Mammogram, left breast, medio-lateral oblique view. 50-year-old patient.
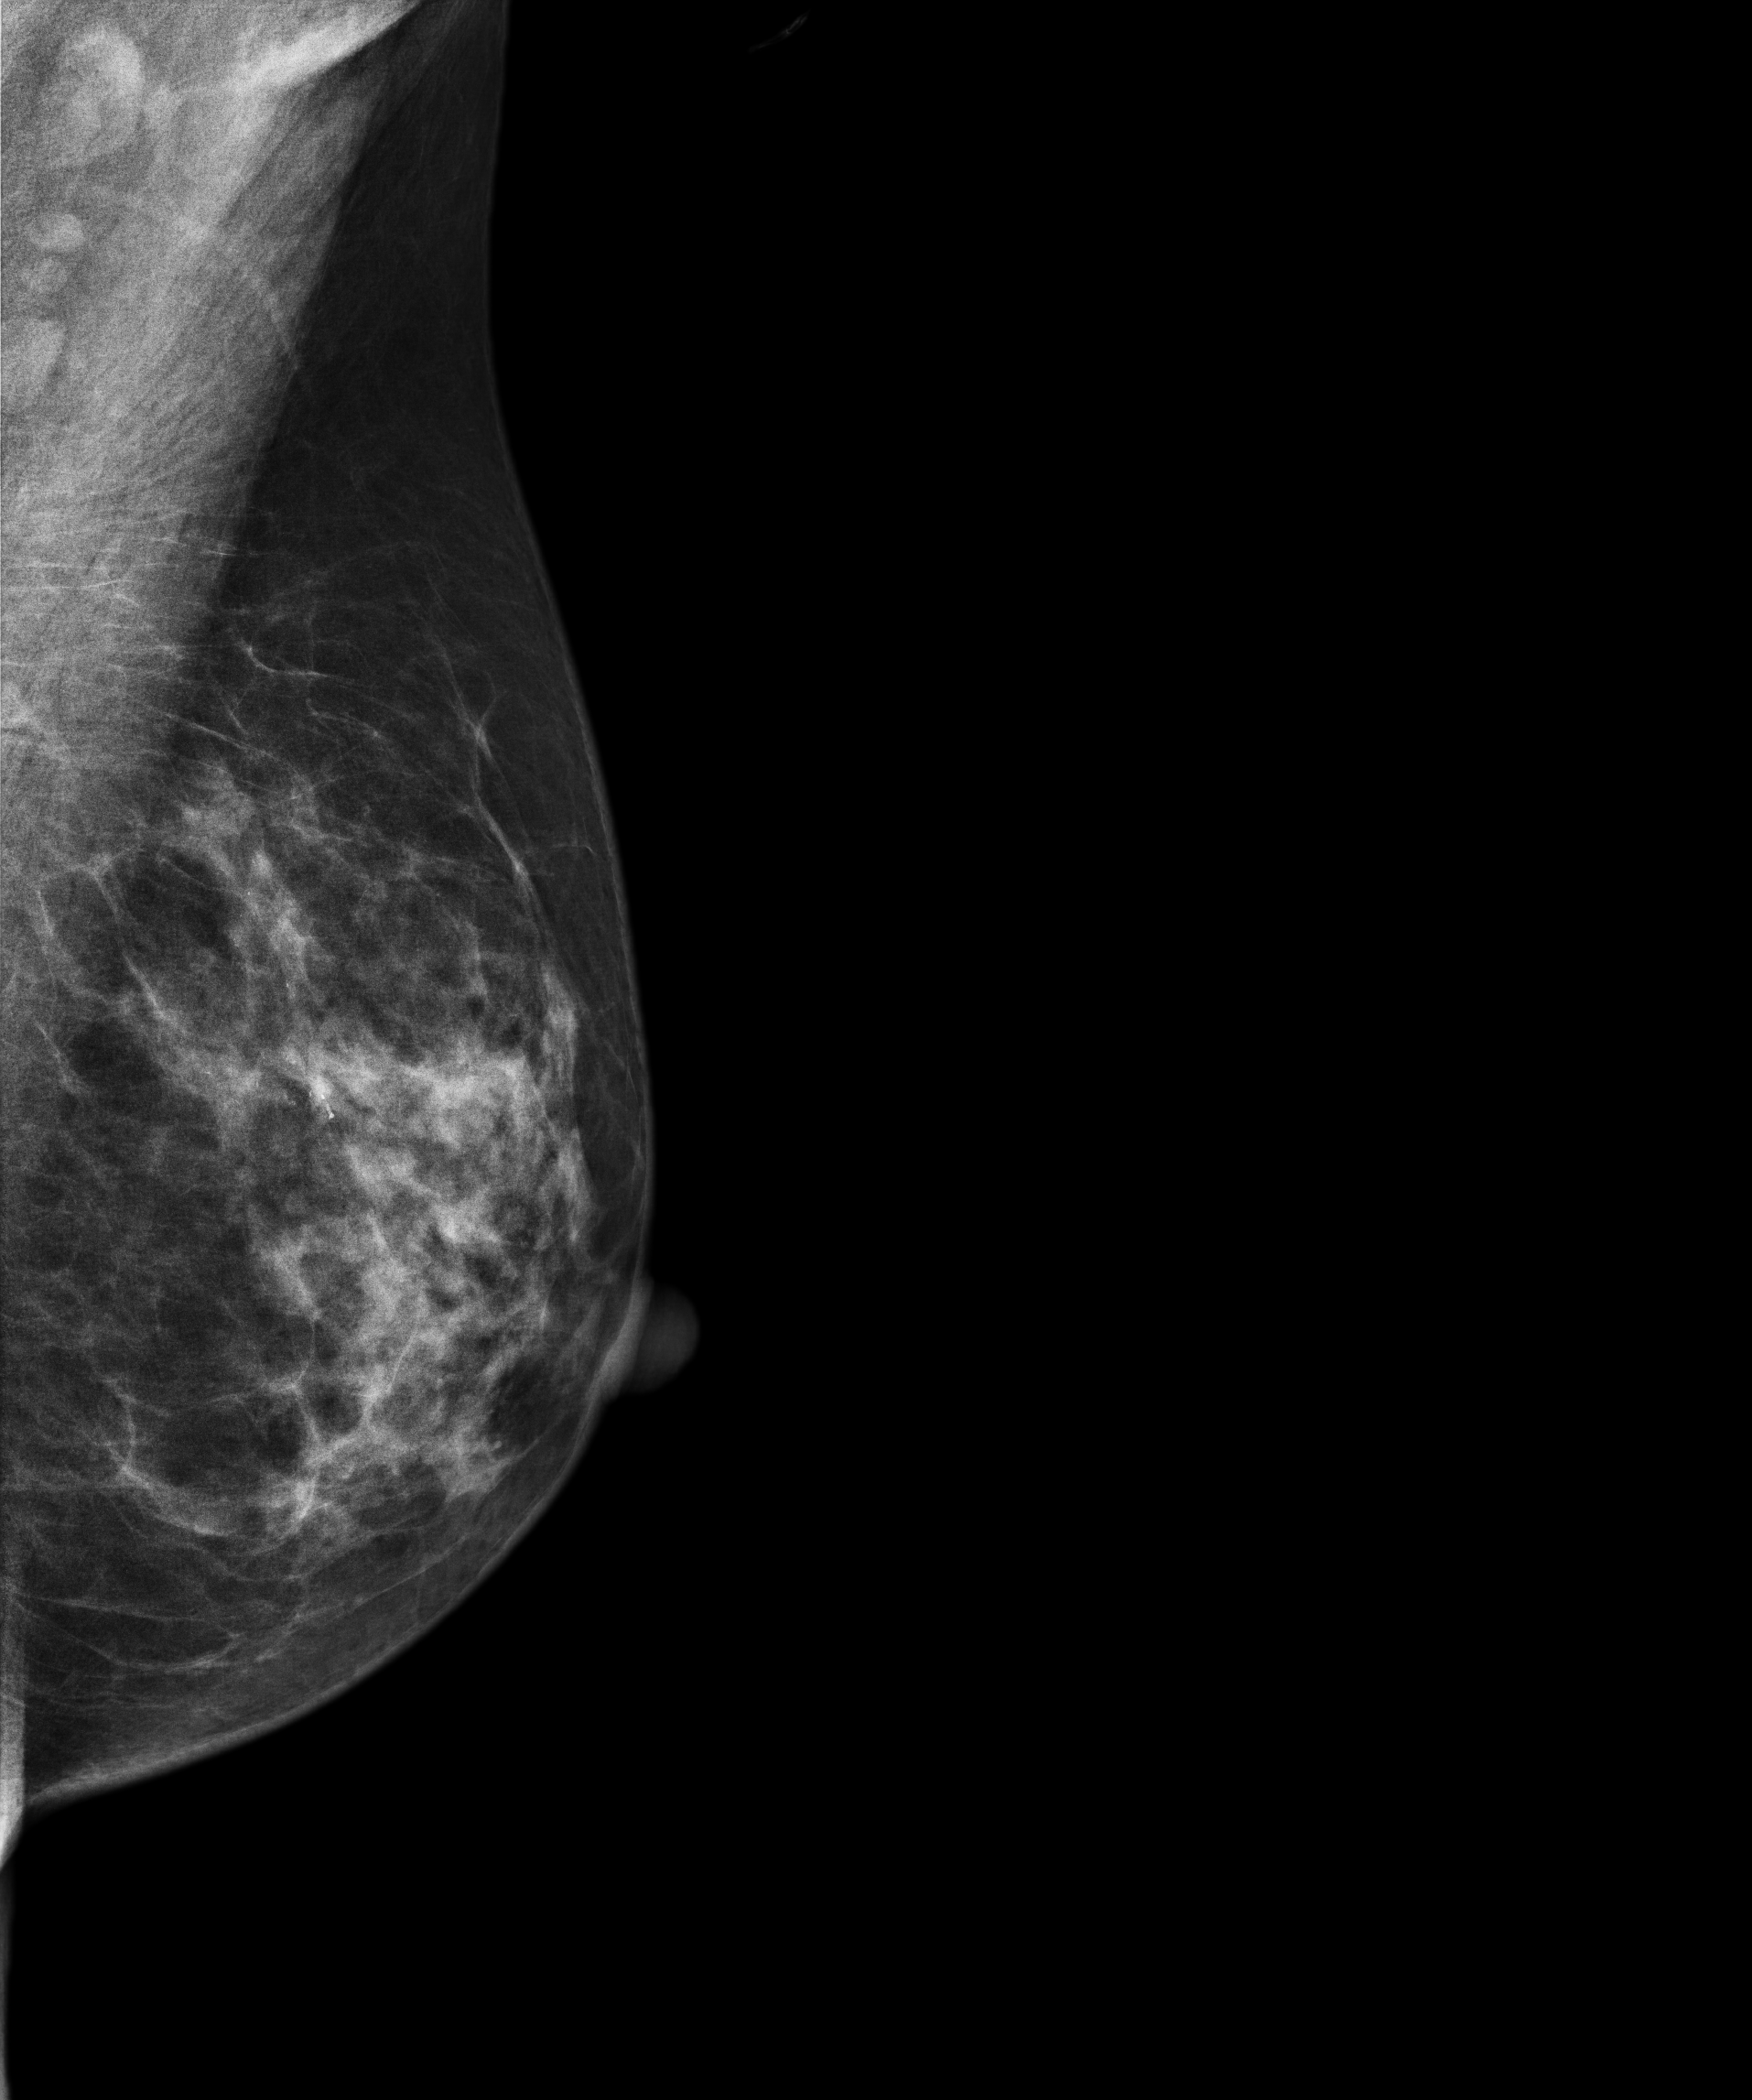
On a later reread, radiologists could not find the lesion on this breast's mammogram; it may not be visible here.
This breast has calcifications, histologically confirmed malignant. Molecular subtype: triple-negative.